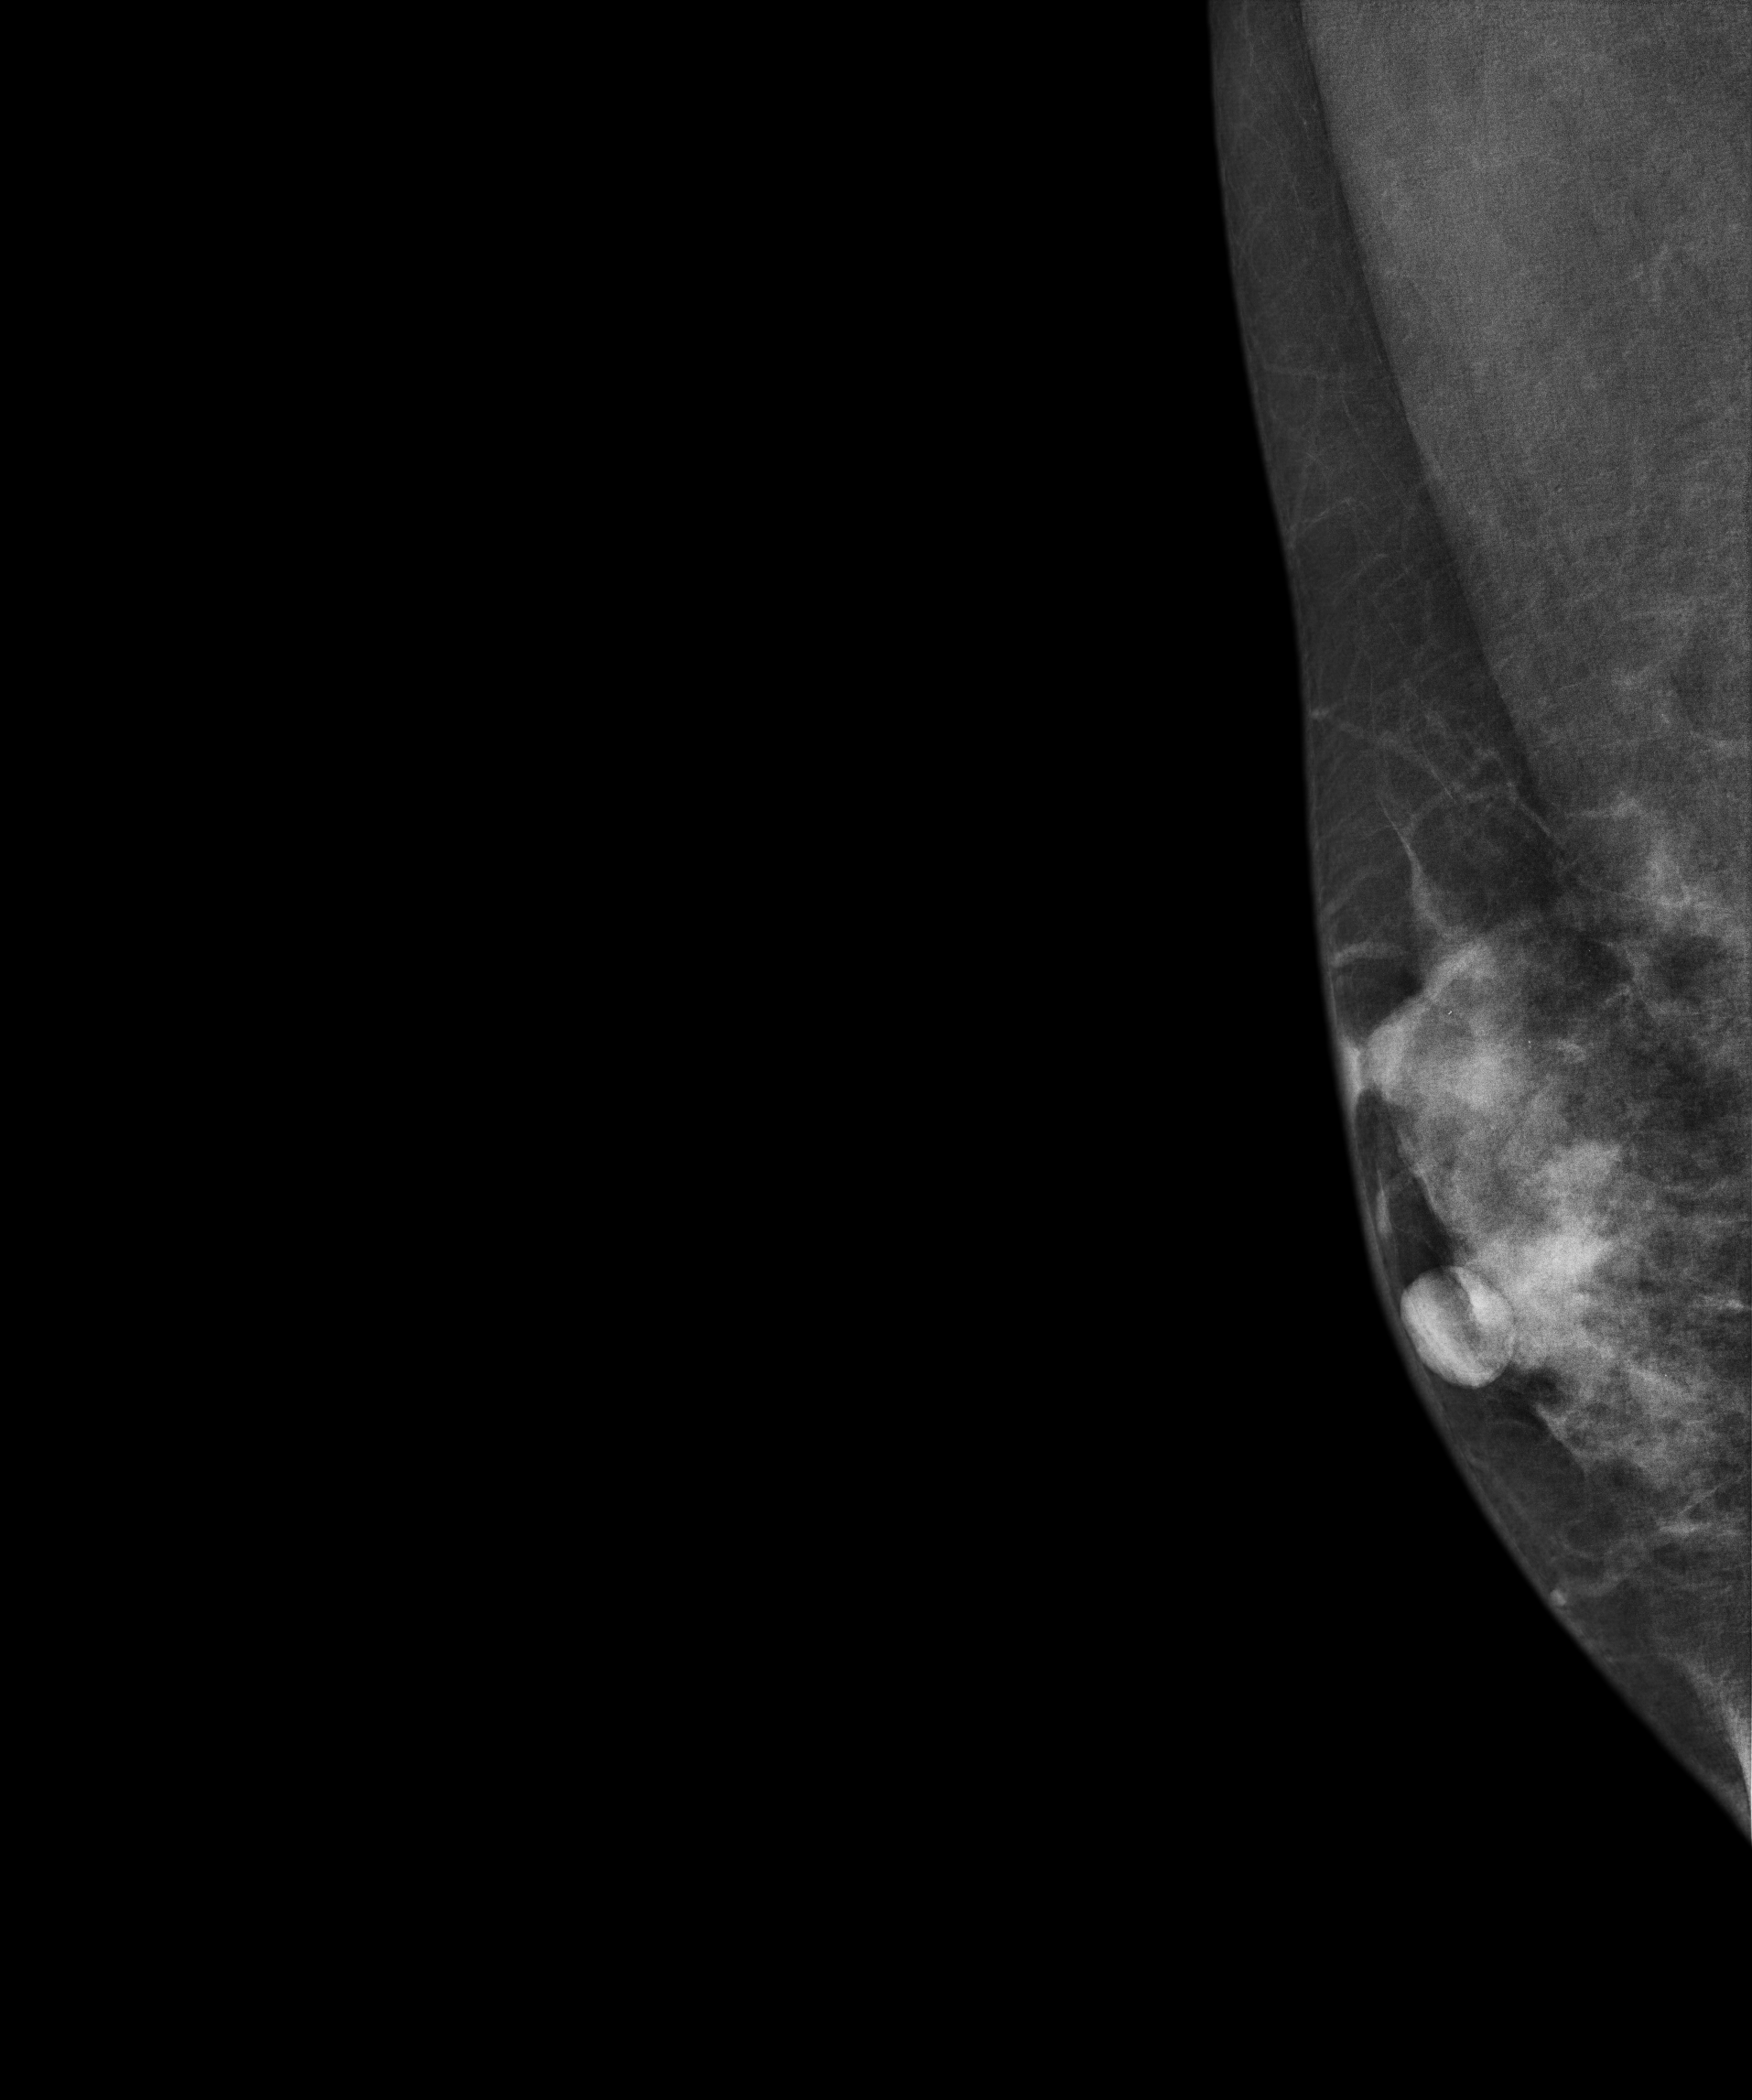
Mammogram, right breast, MLO view. 43 y/o patient.
This breast has a mass, histologically confirmed benign.